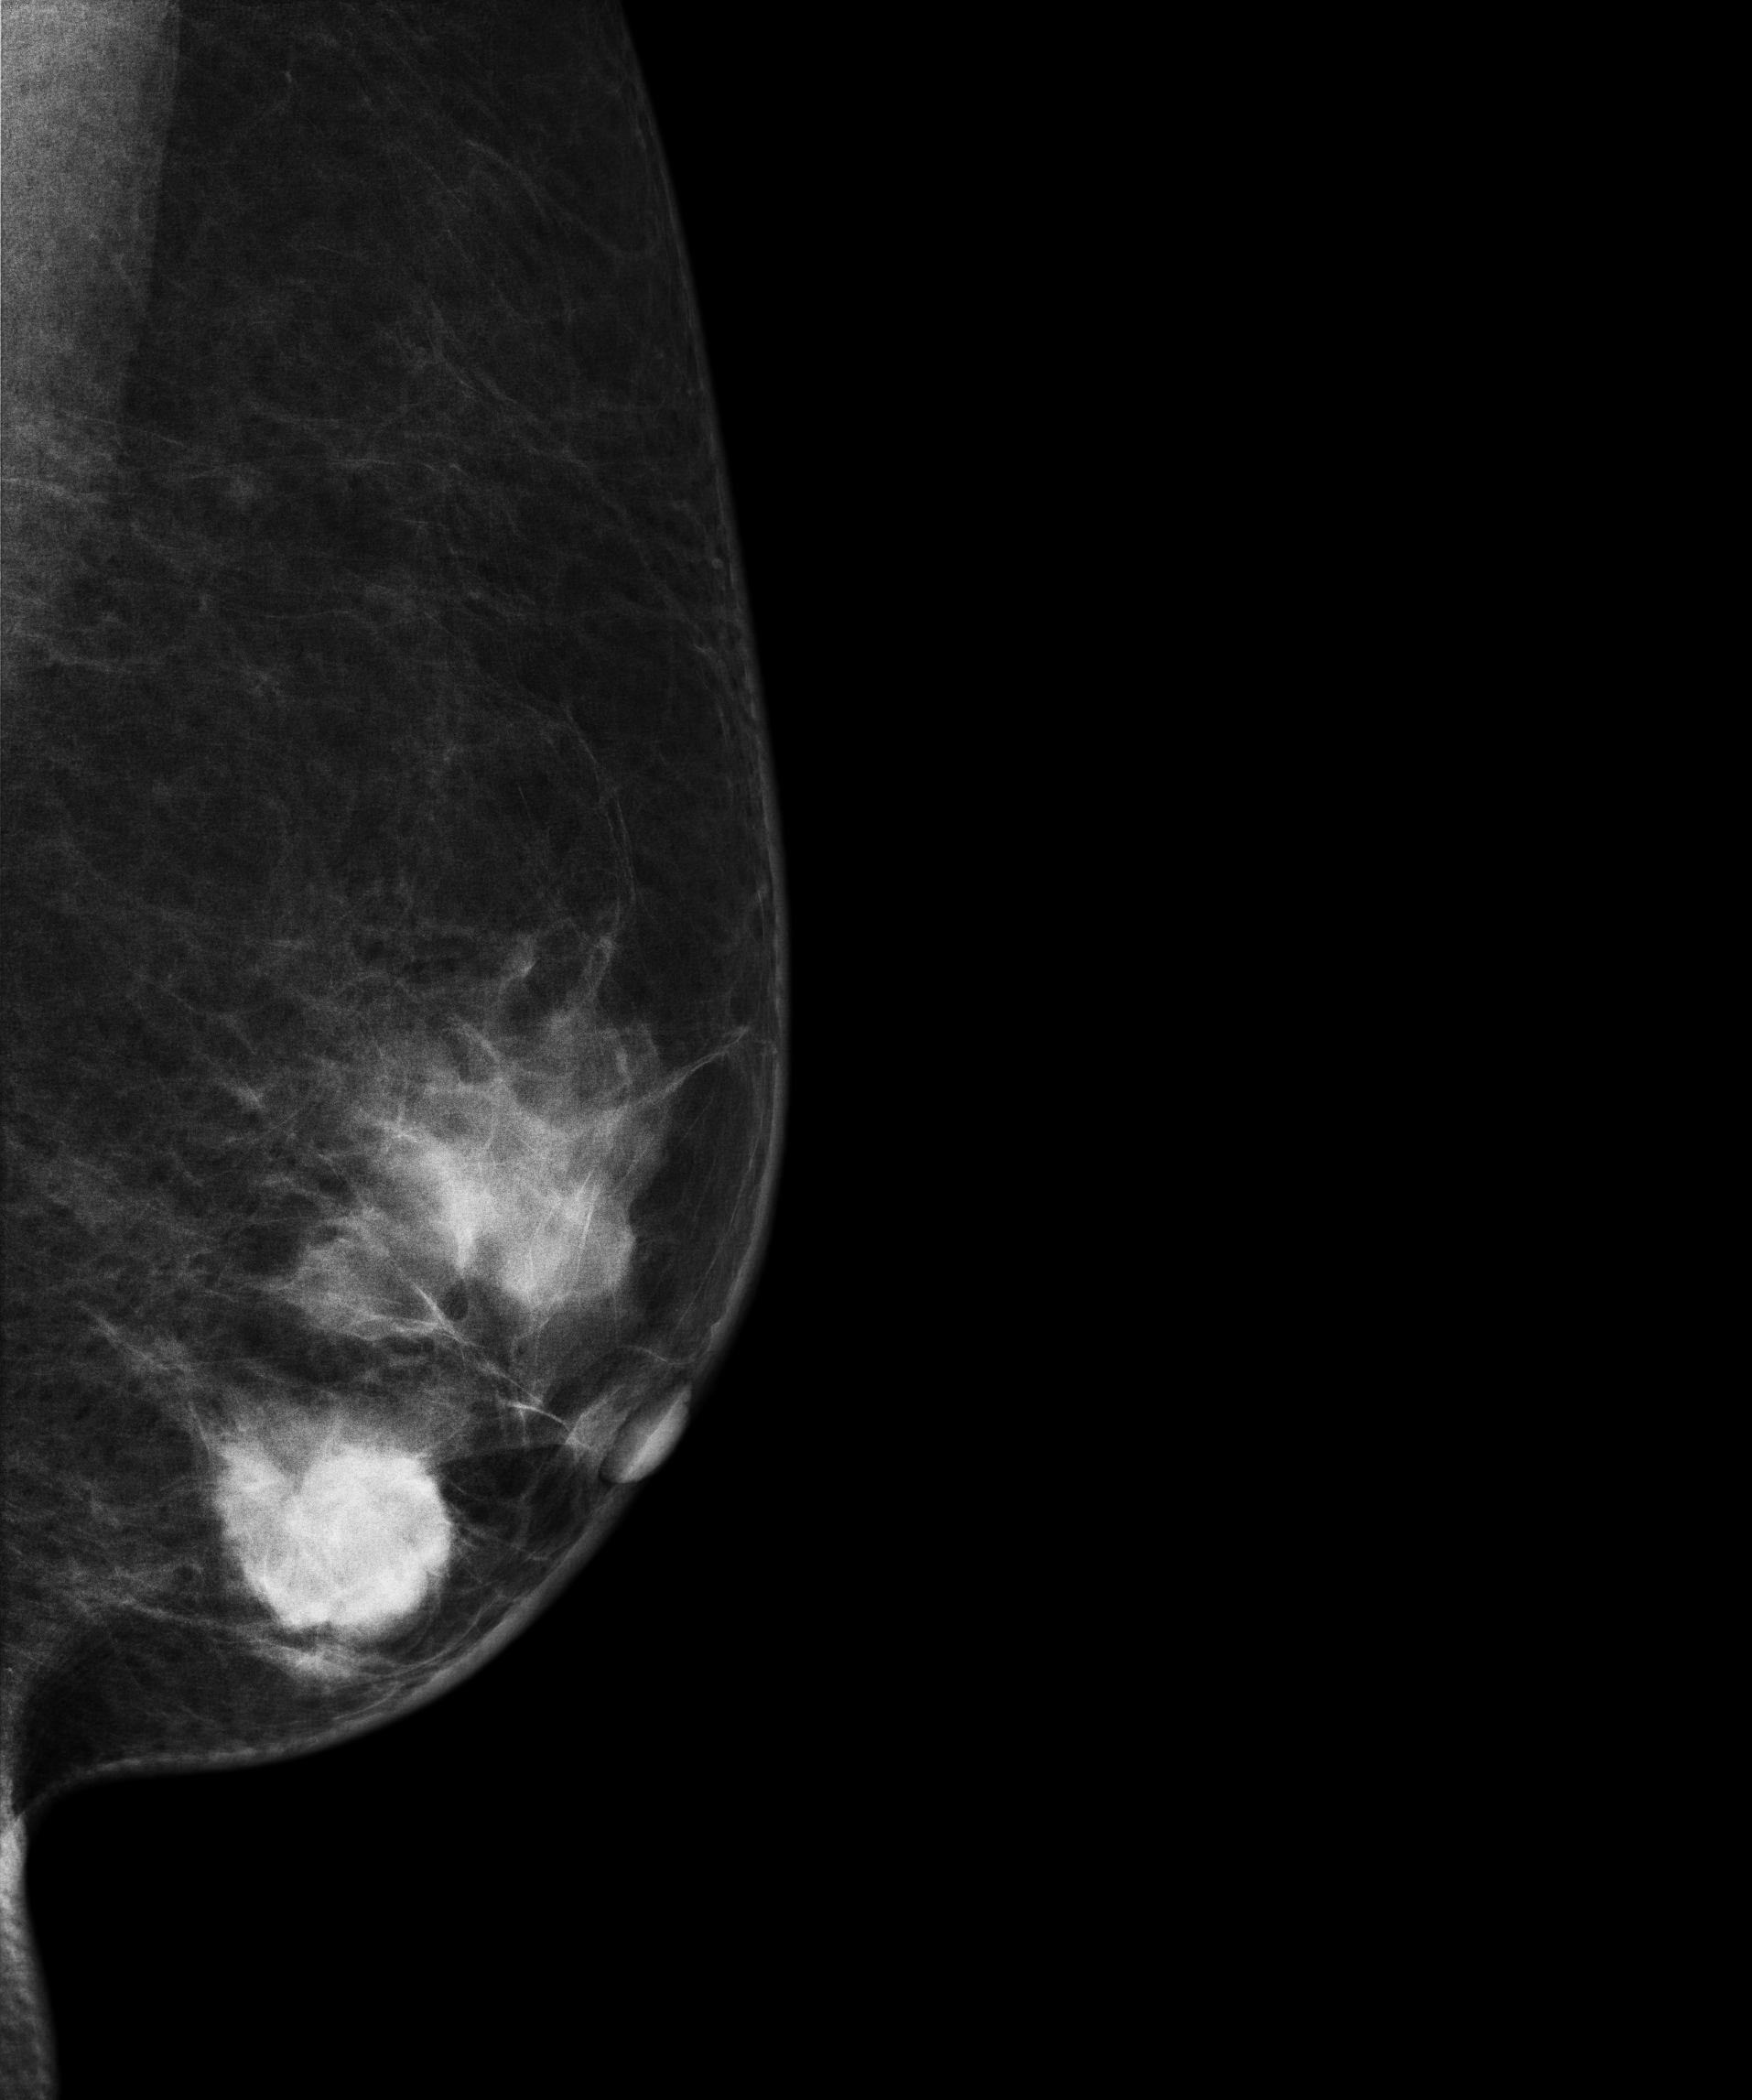
Mammogram — left medio-lateral oblique. Patient age 50.
This breast has a mass, biopsy-proven malignant.